Mammogram — right medio-lateral oblique. 66 y/o patient.
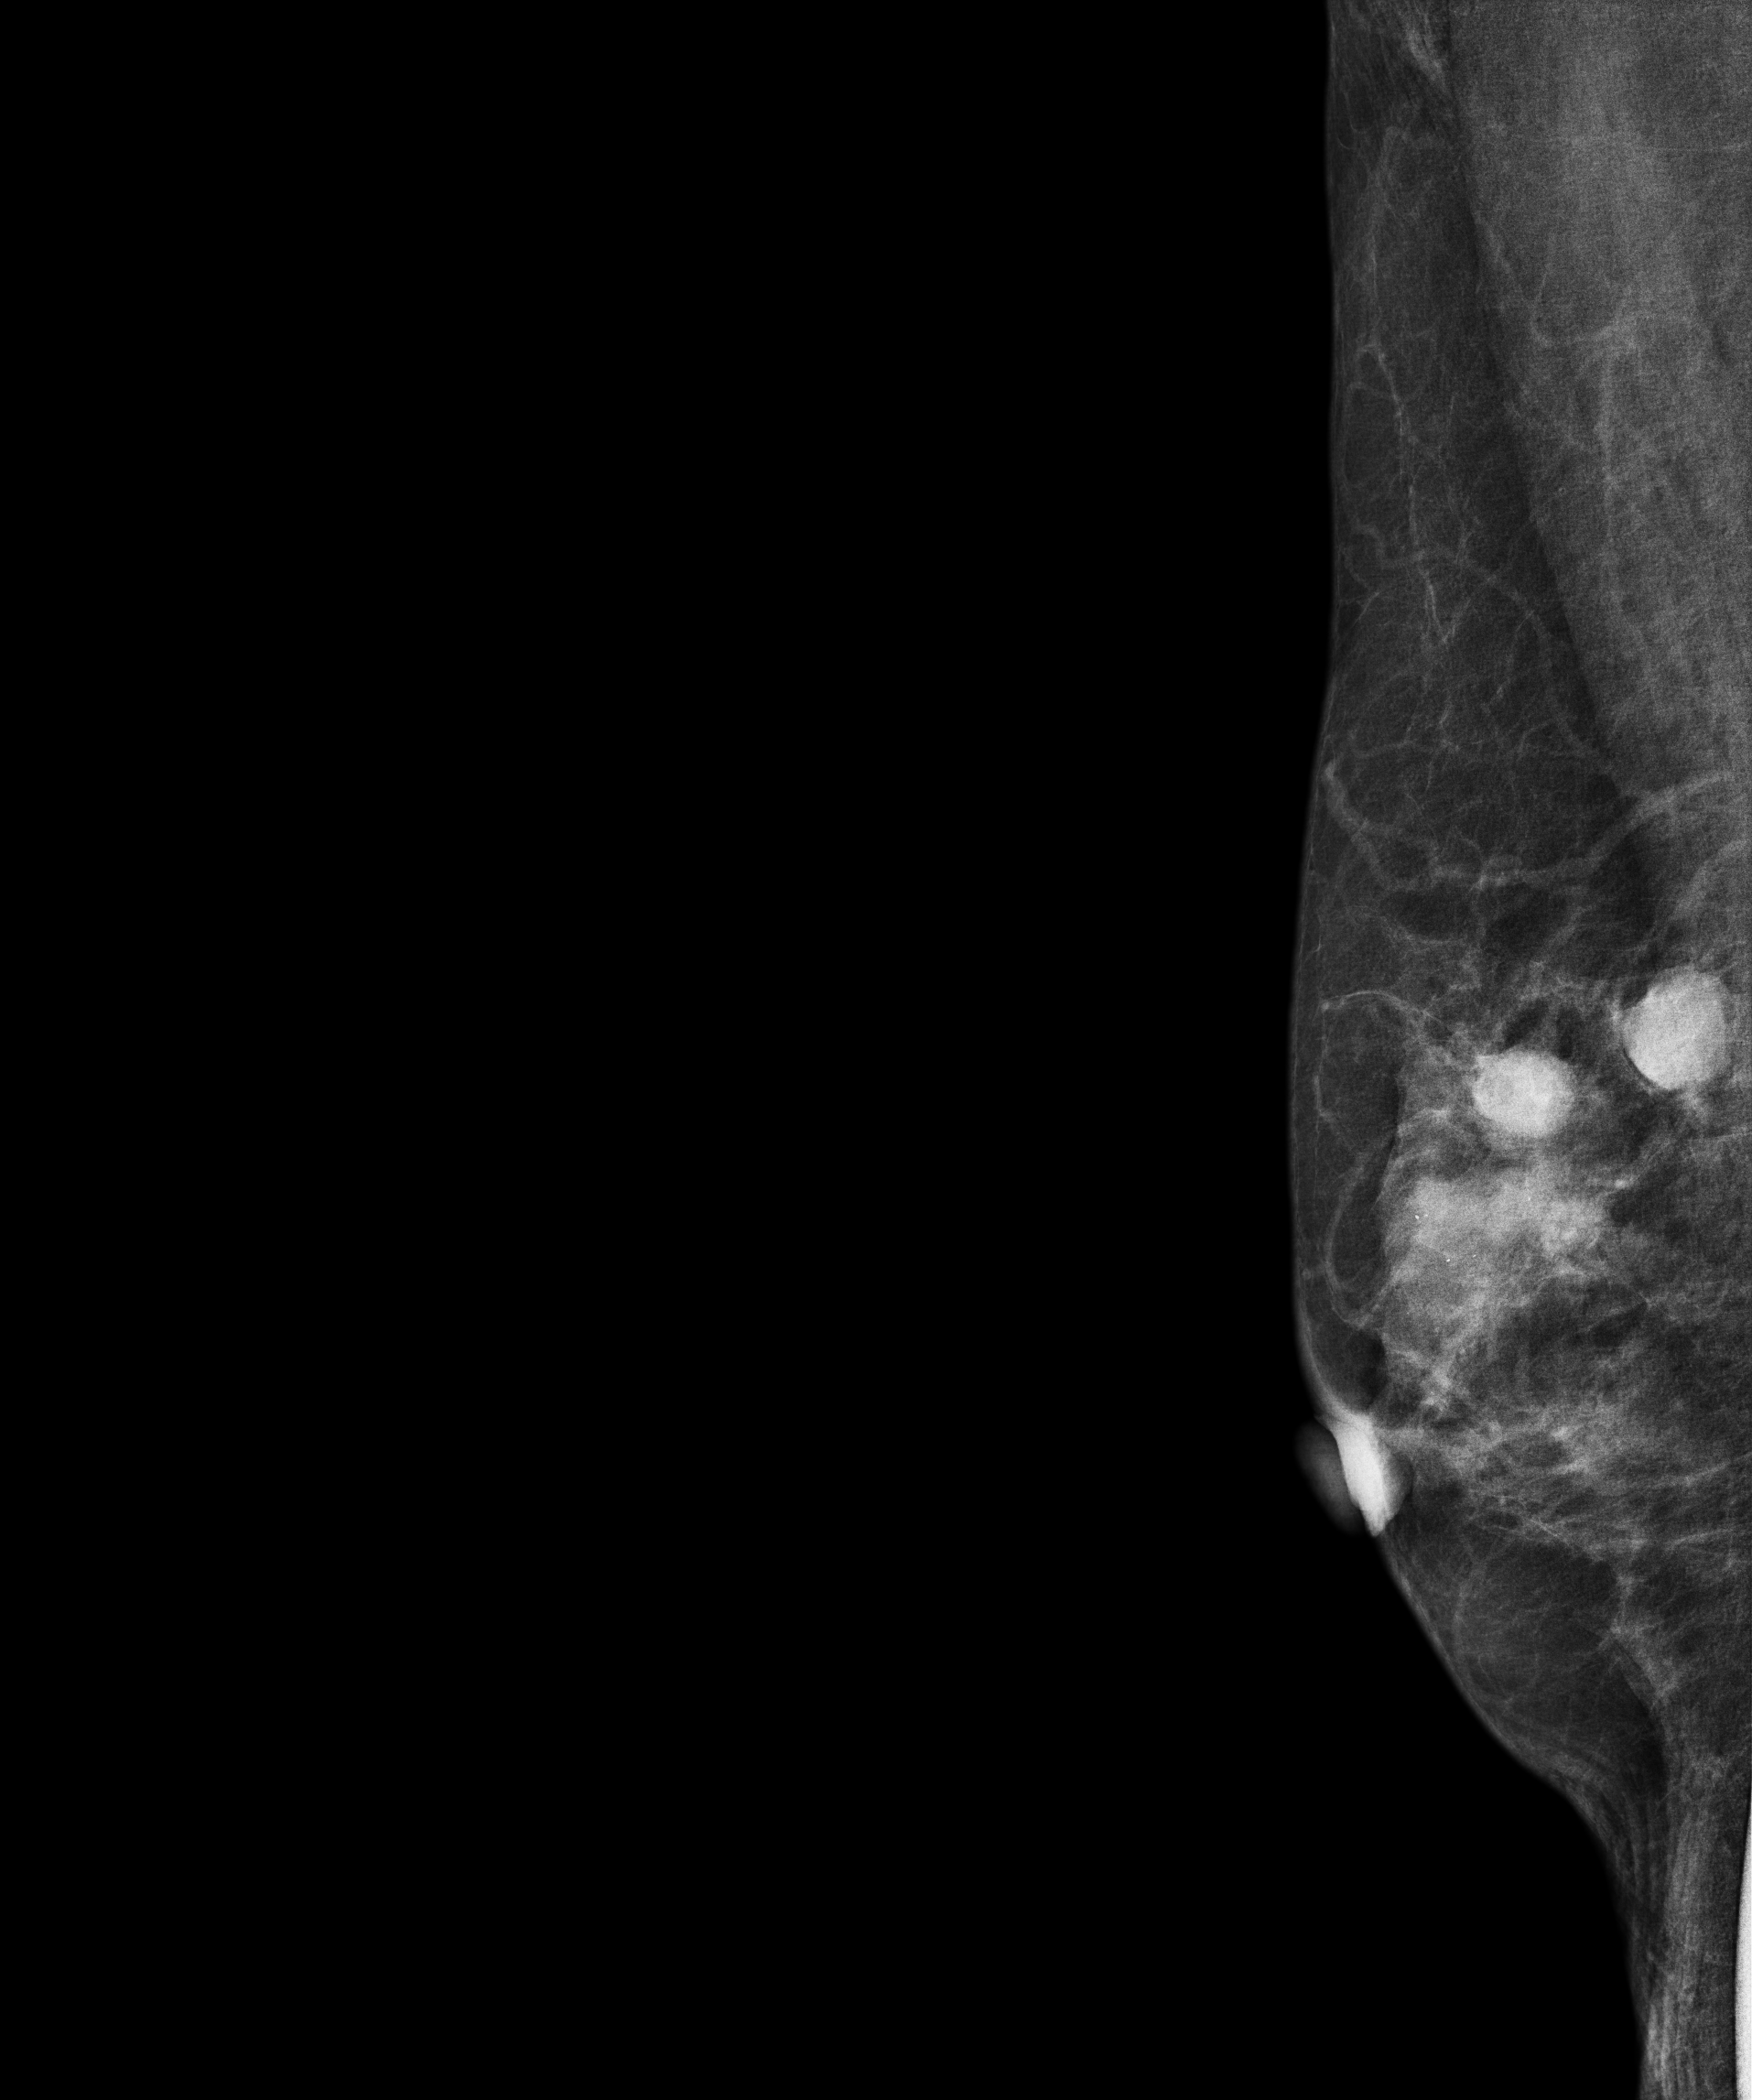
This breast has a mass, biopsy-confirmed malignant. Molecular subtype: luminal B.